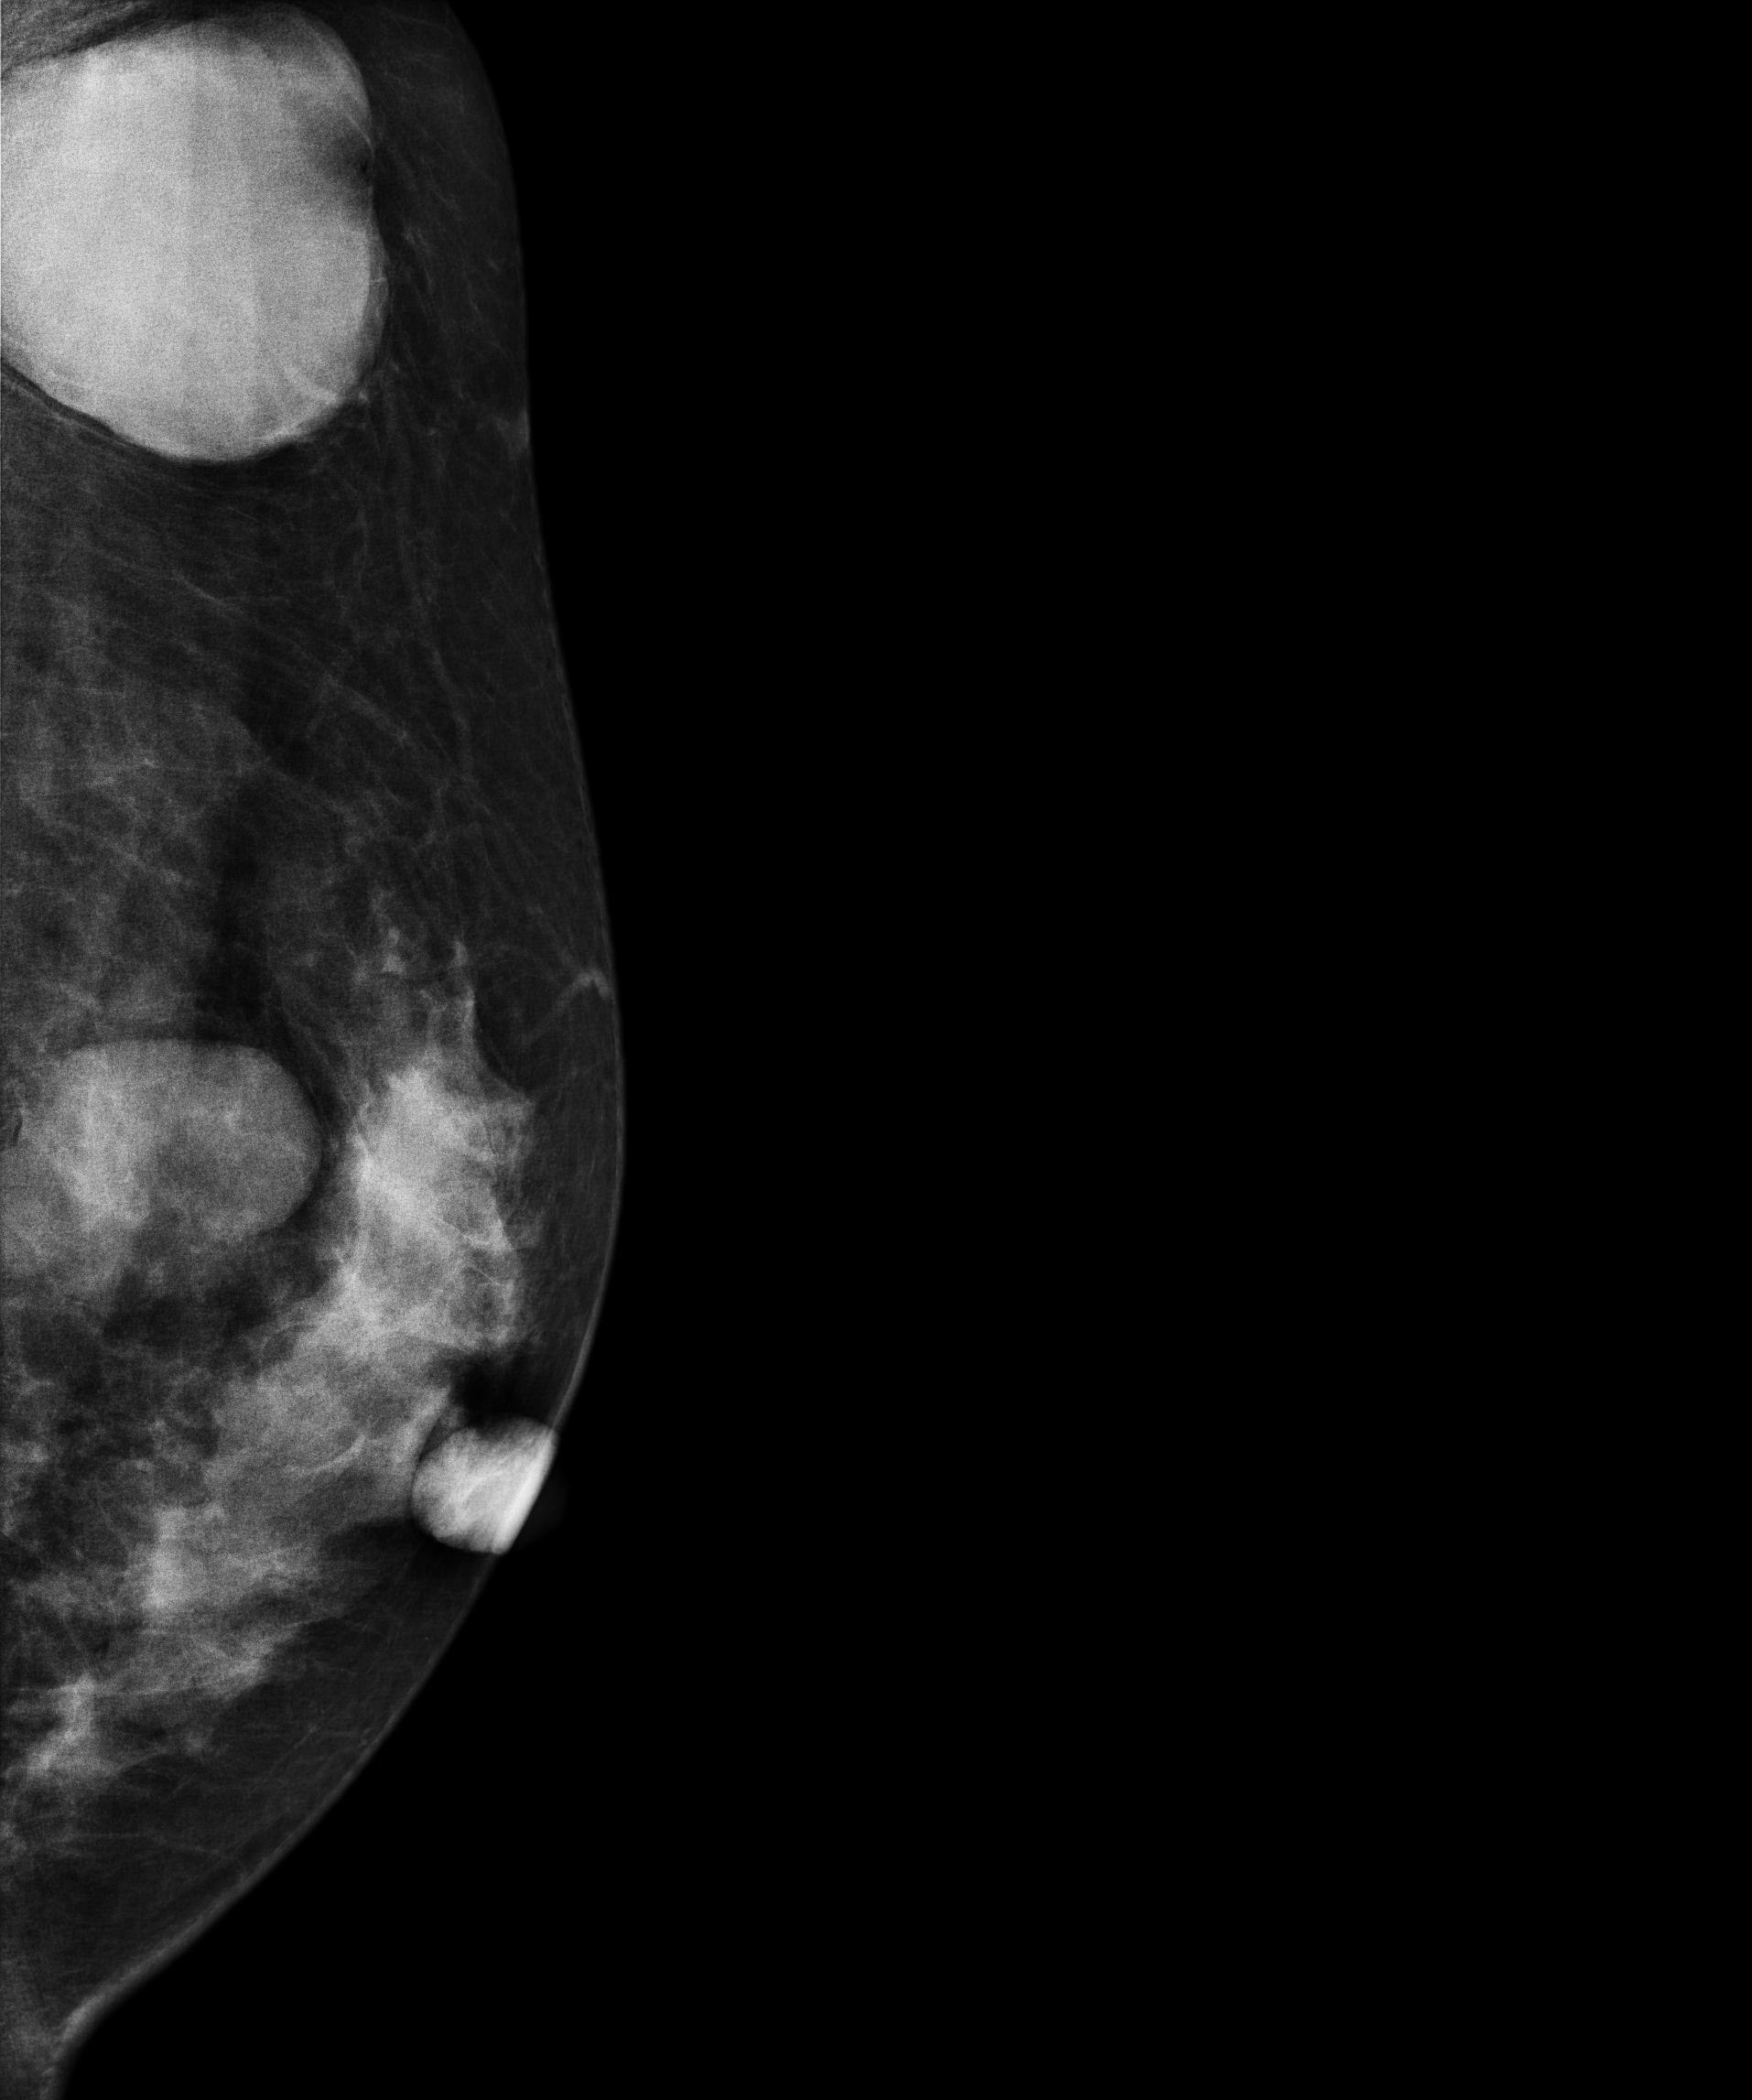
Mammogram, left breast, medio-lateral oblique view. 31-year-old patient.
This breast has a mass, biopsy-proven benign.